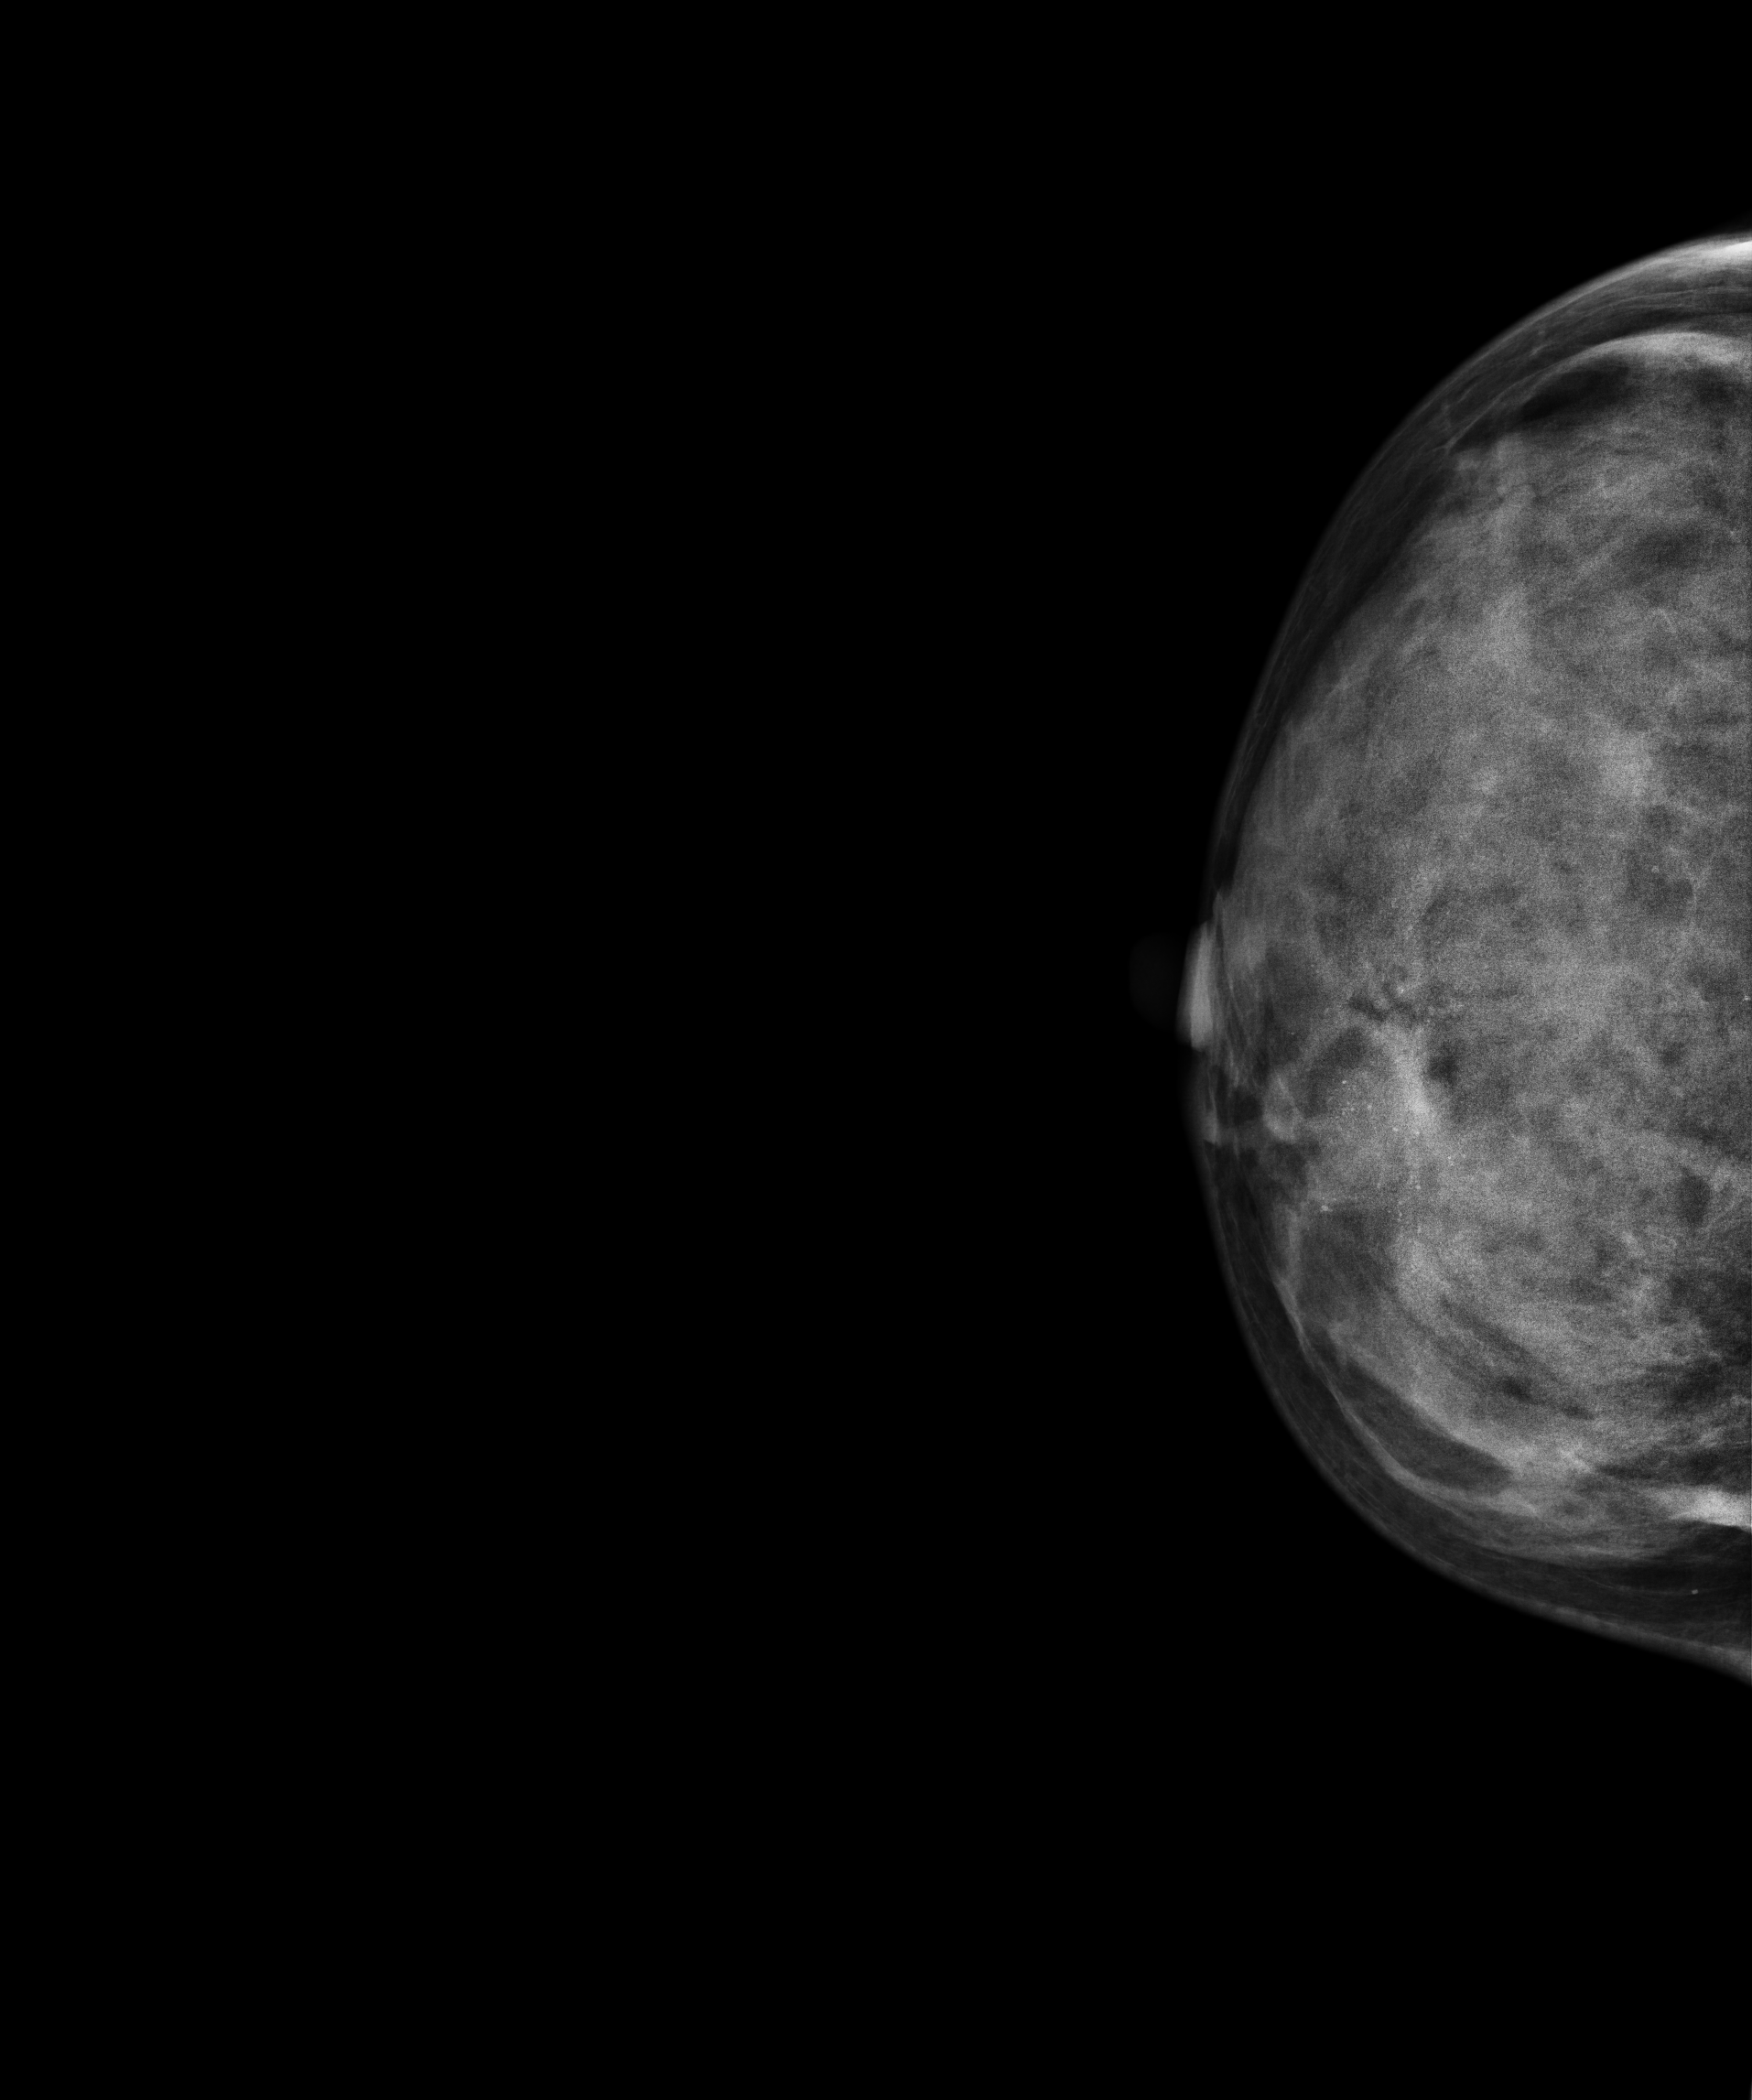
Digital mammography. Right breast, CC projection. 33-year-old patient.
This breast has calcifications, biopsy-confirmed malignant. Molecular subtype: luminal B.